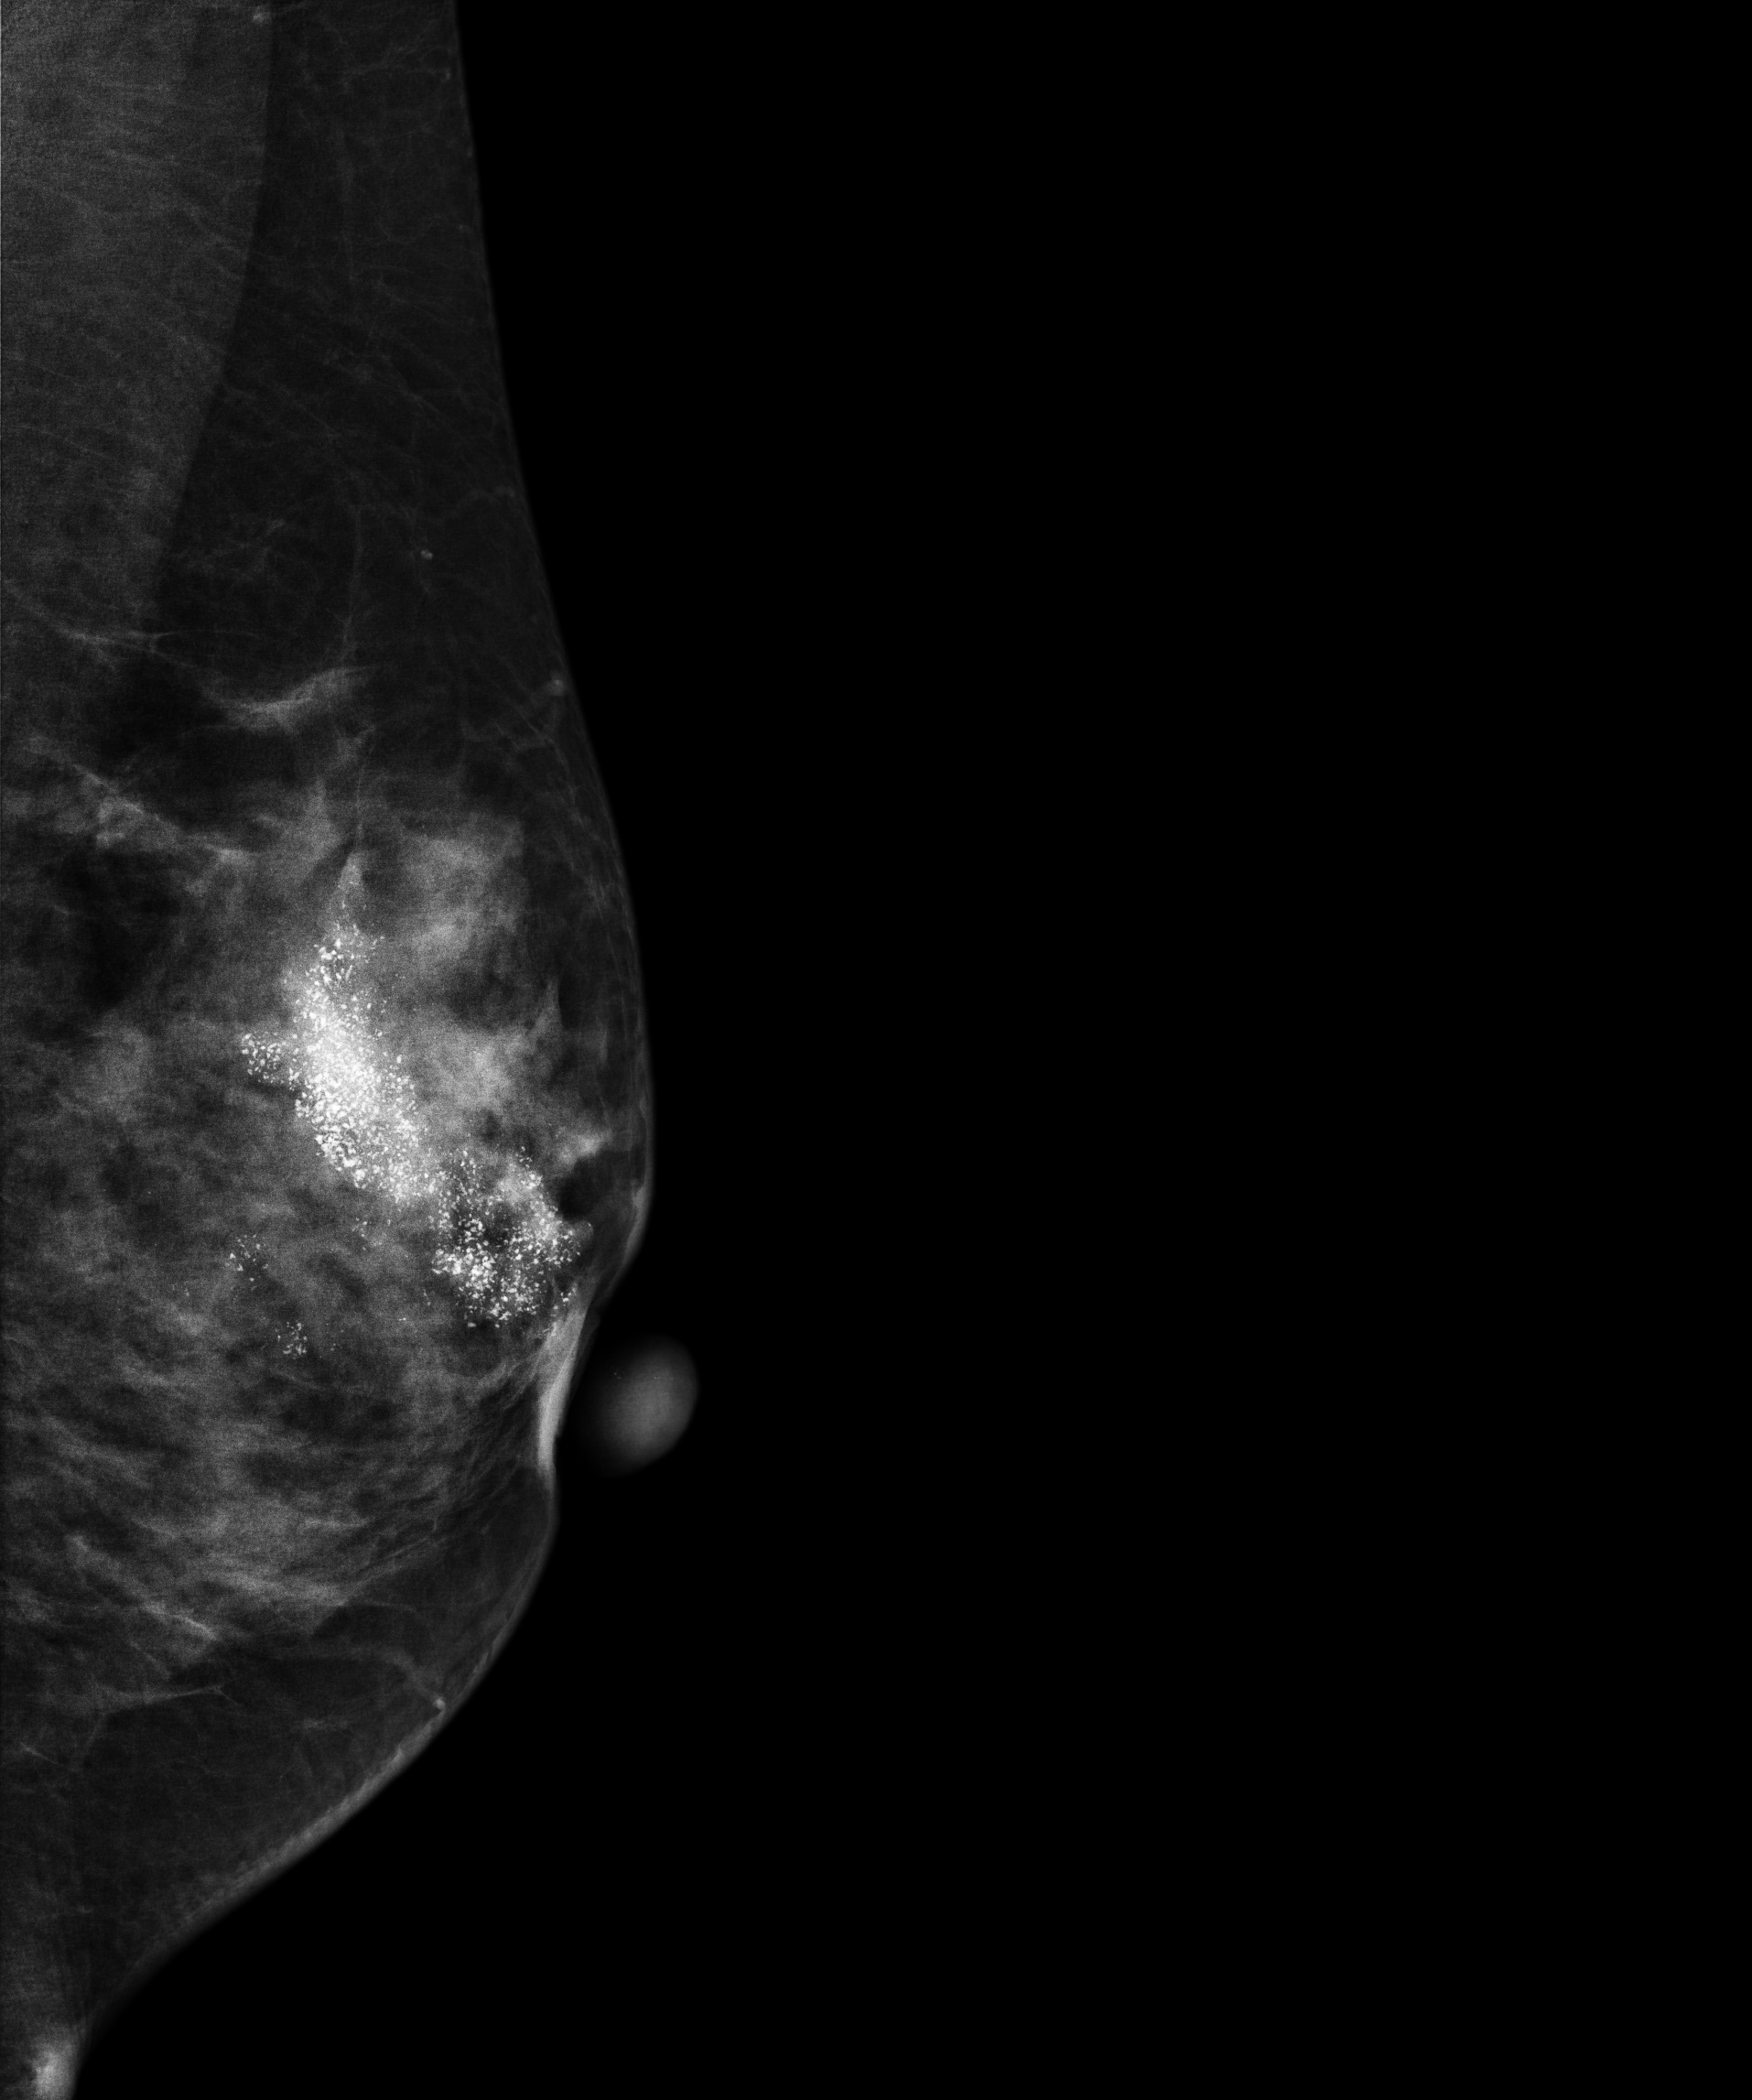
MLO mammogram of the left breast. 36 y/o patient.
This breast has a mass and calcifications, histologically confirmed malignant.